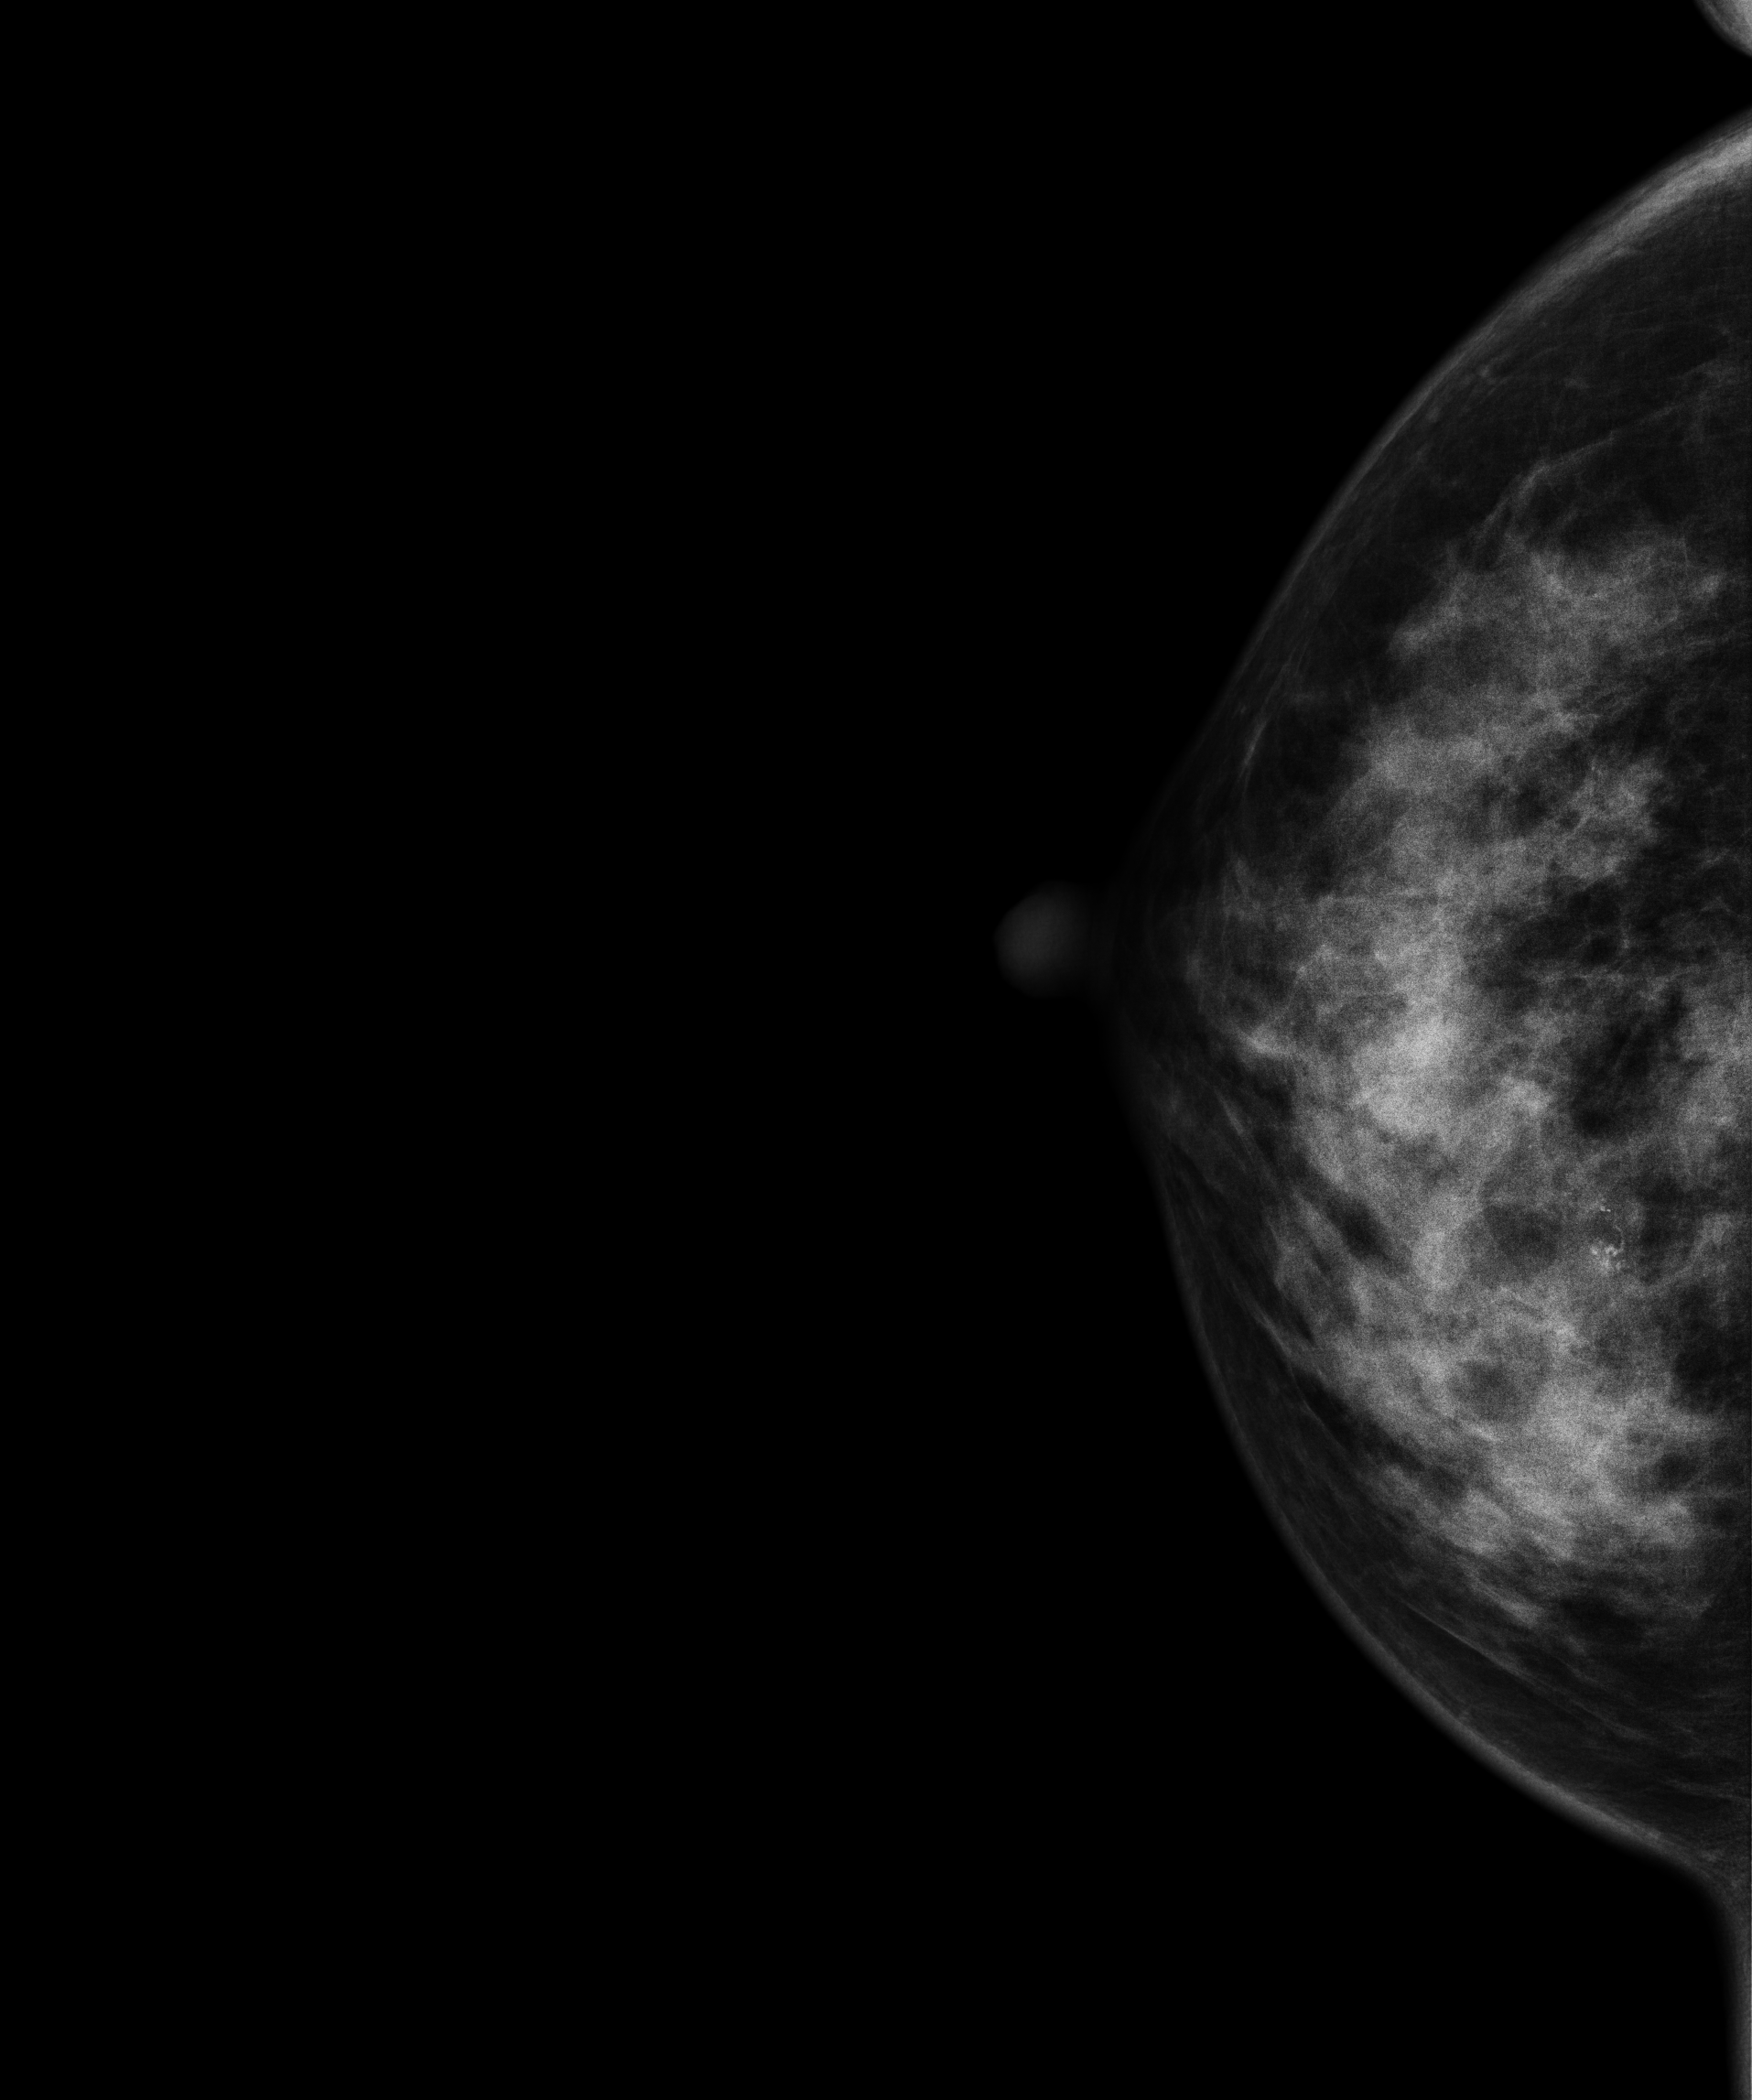
Cranio-caudal mammogram of the right breast. 47 y/o patient.
This breast has calcifications, histologically confirmed malignant.